Left-breast mammogram, medio-lateral oblique. 40 y/o patient.
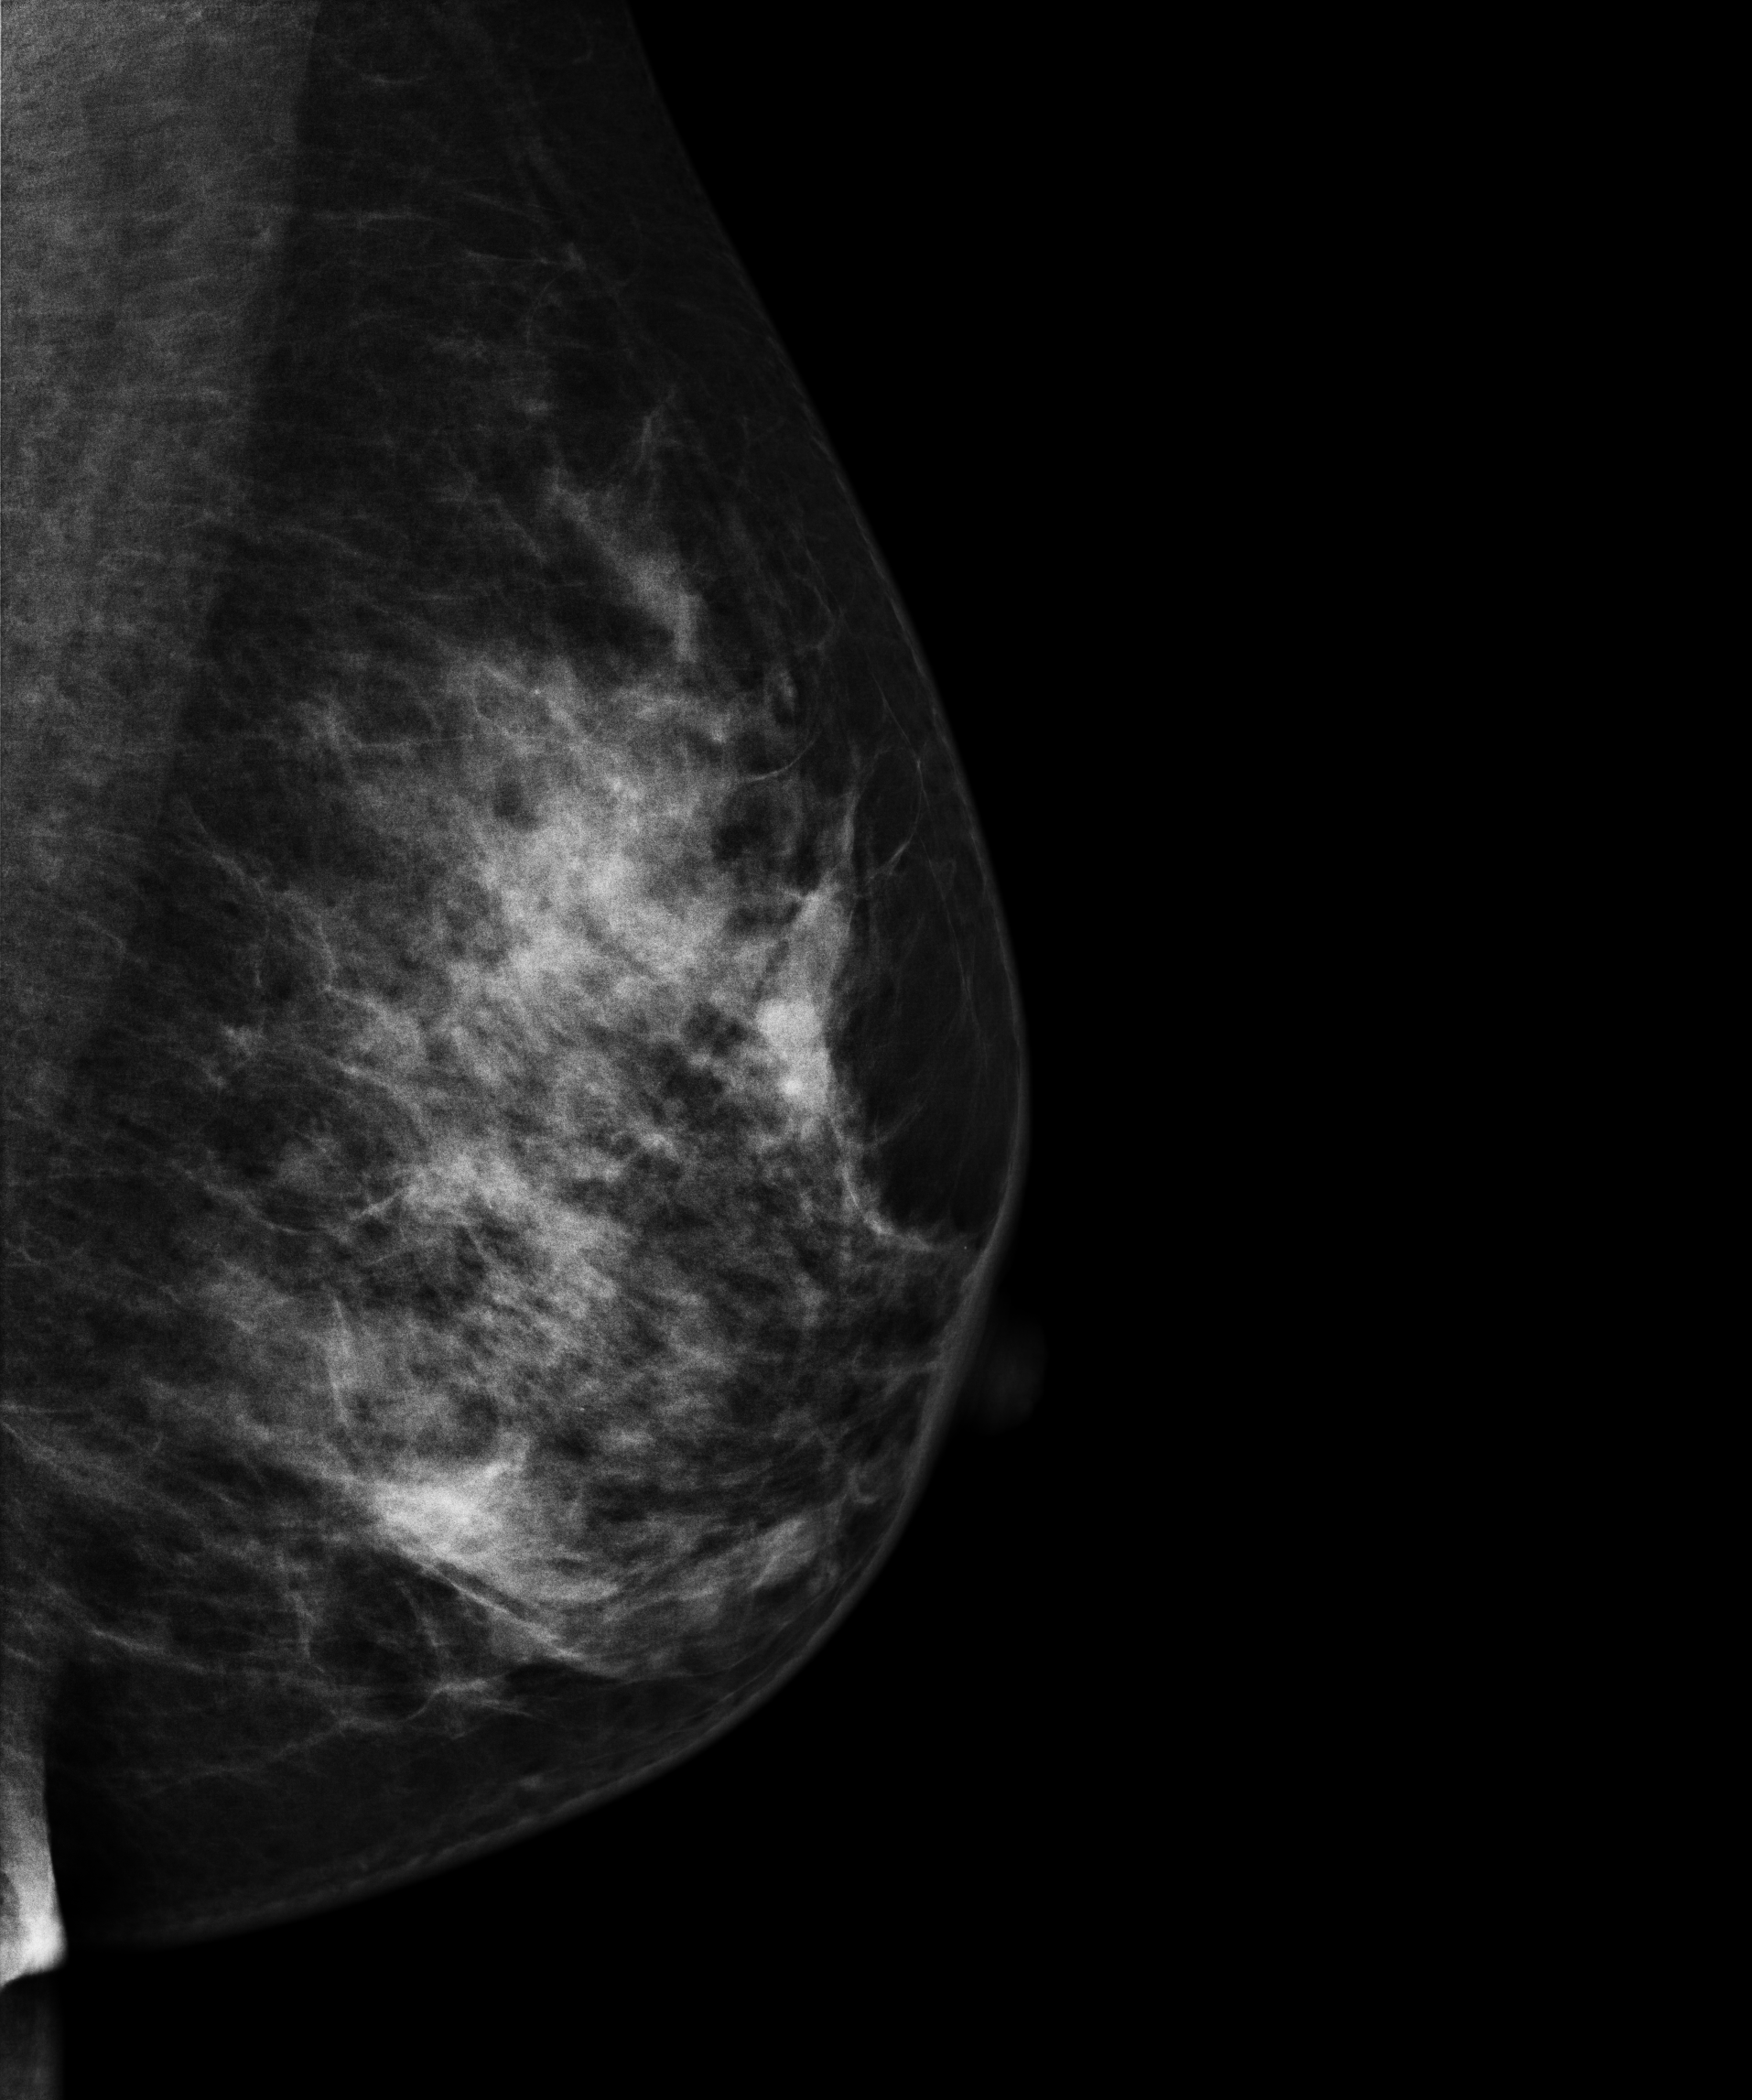
Contralateral breast — no documented abnormality on this side.